Digital mammography. Left breast, MLO projection. 46 y/o patient.
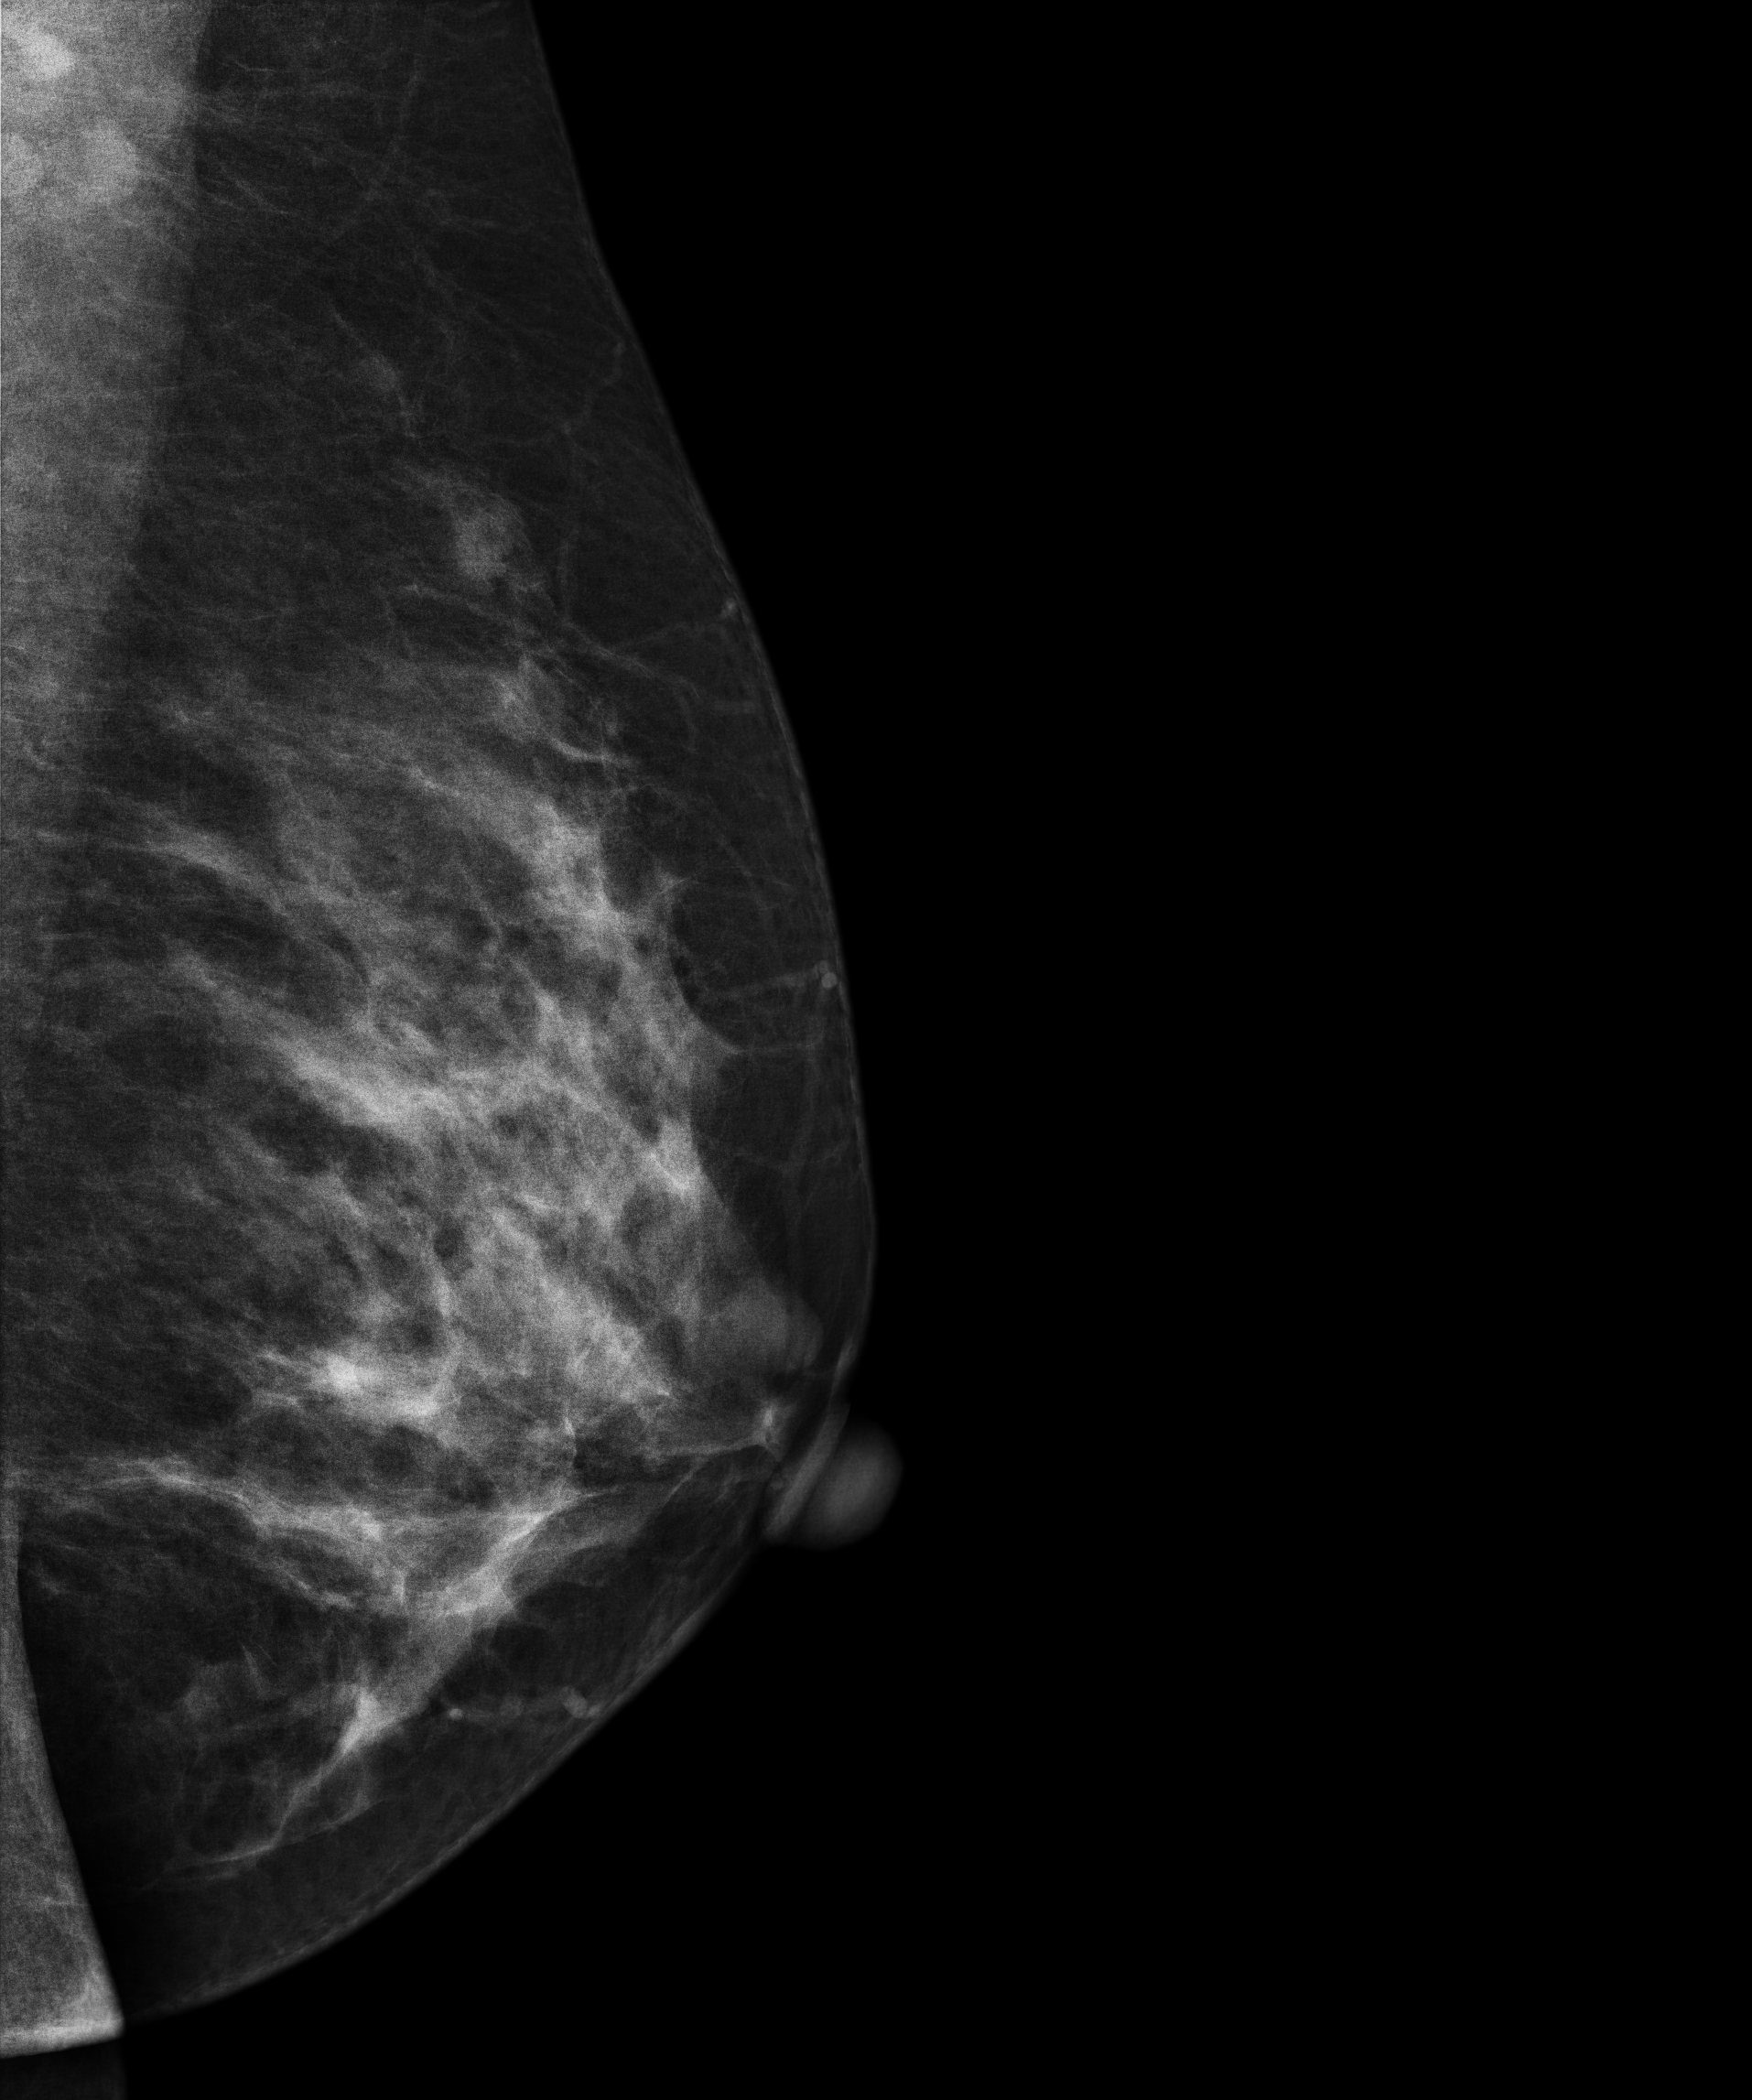
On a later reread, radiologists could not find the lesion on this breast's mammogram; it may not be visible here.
This breast has a mass, biopsy-proven benign.